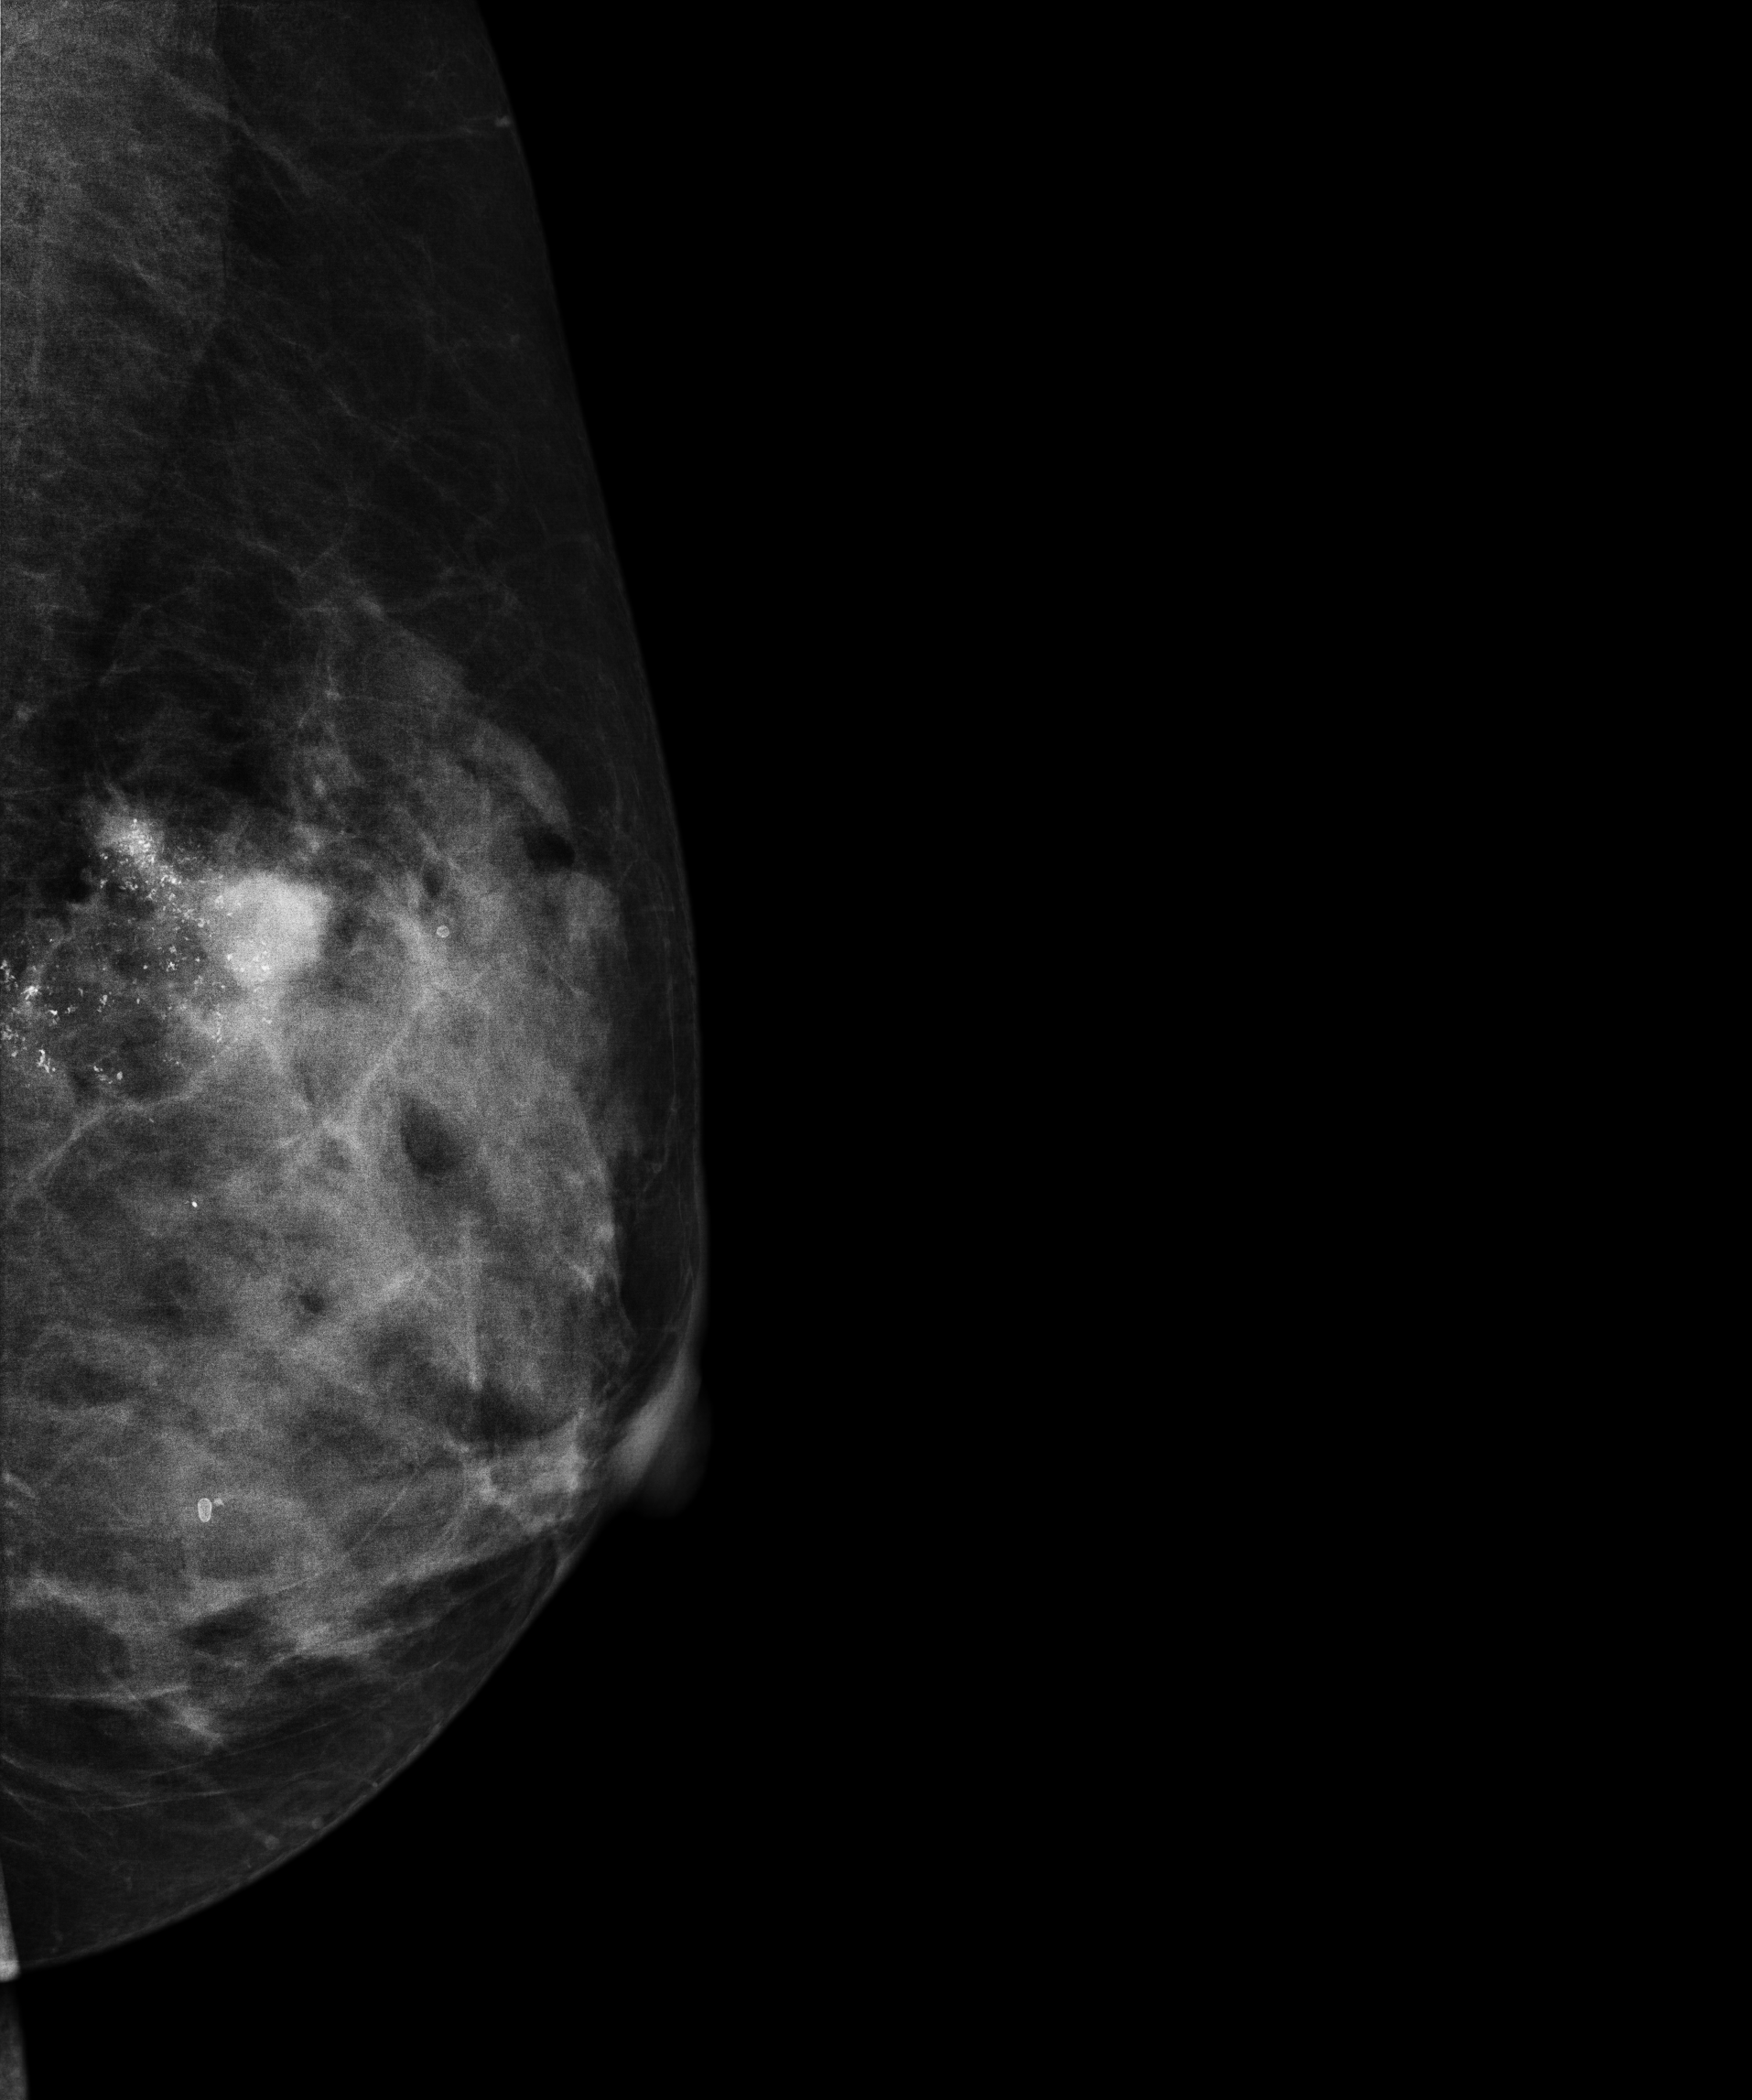
Digital mammography. Left breast, MLO projection. 48-year-old patient.
This breast has a mass and calcifications, biopsy-proven malignant.